Cranio-caudal mammogram of the left breast. Patient age 35.
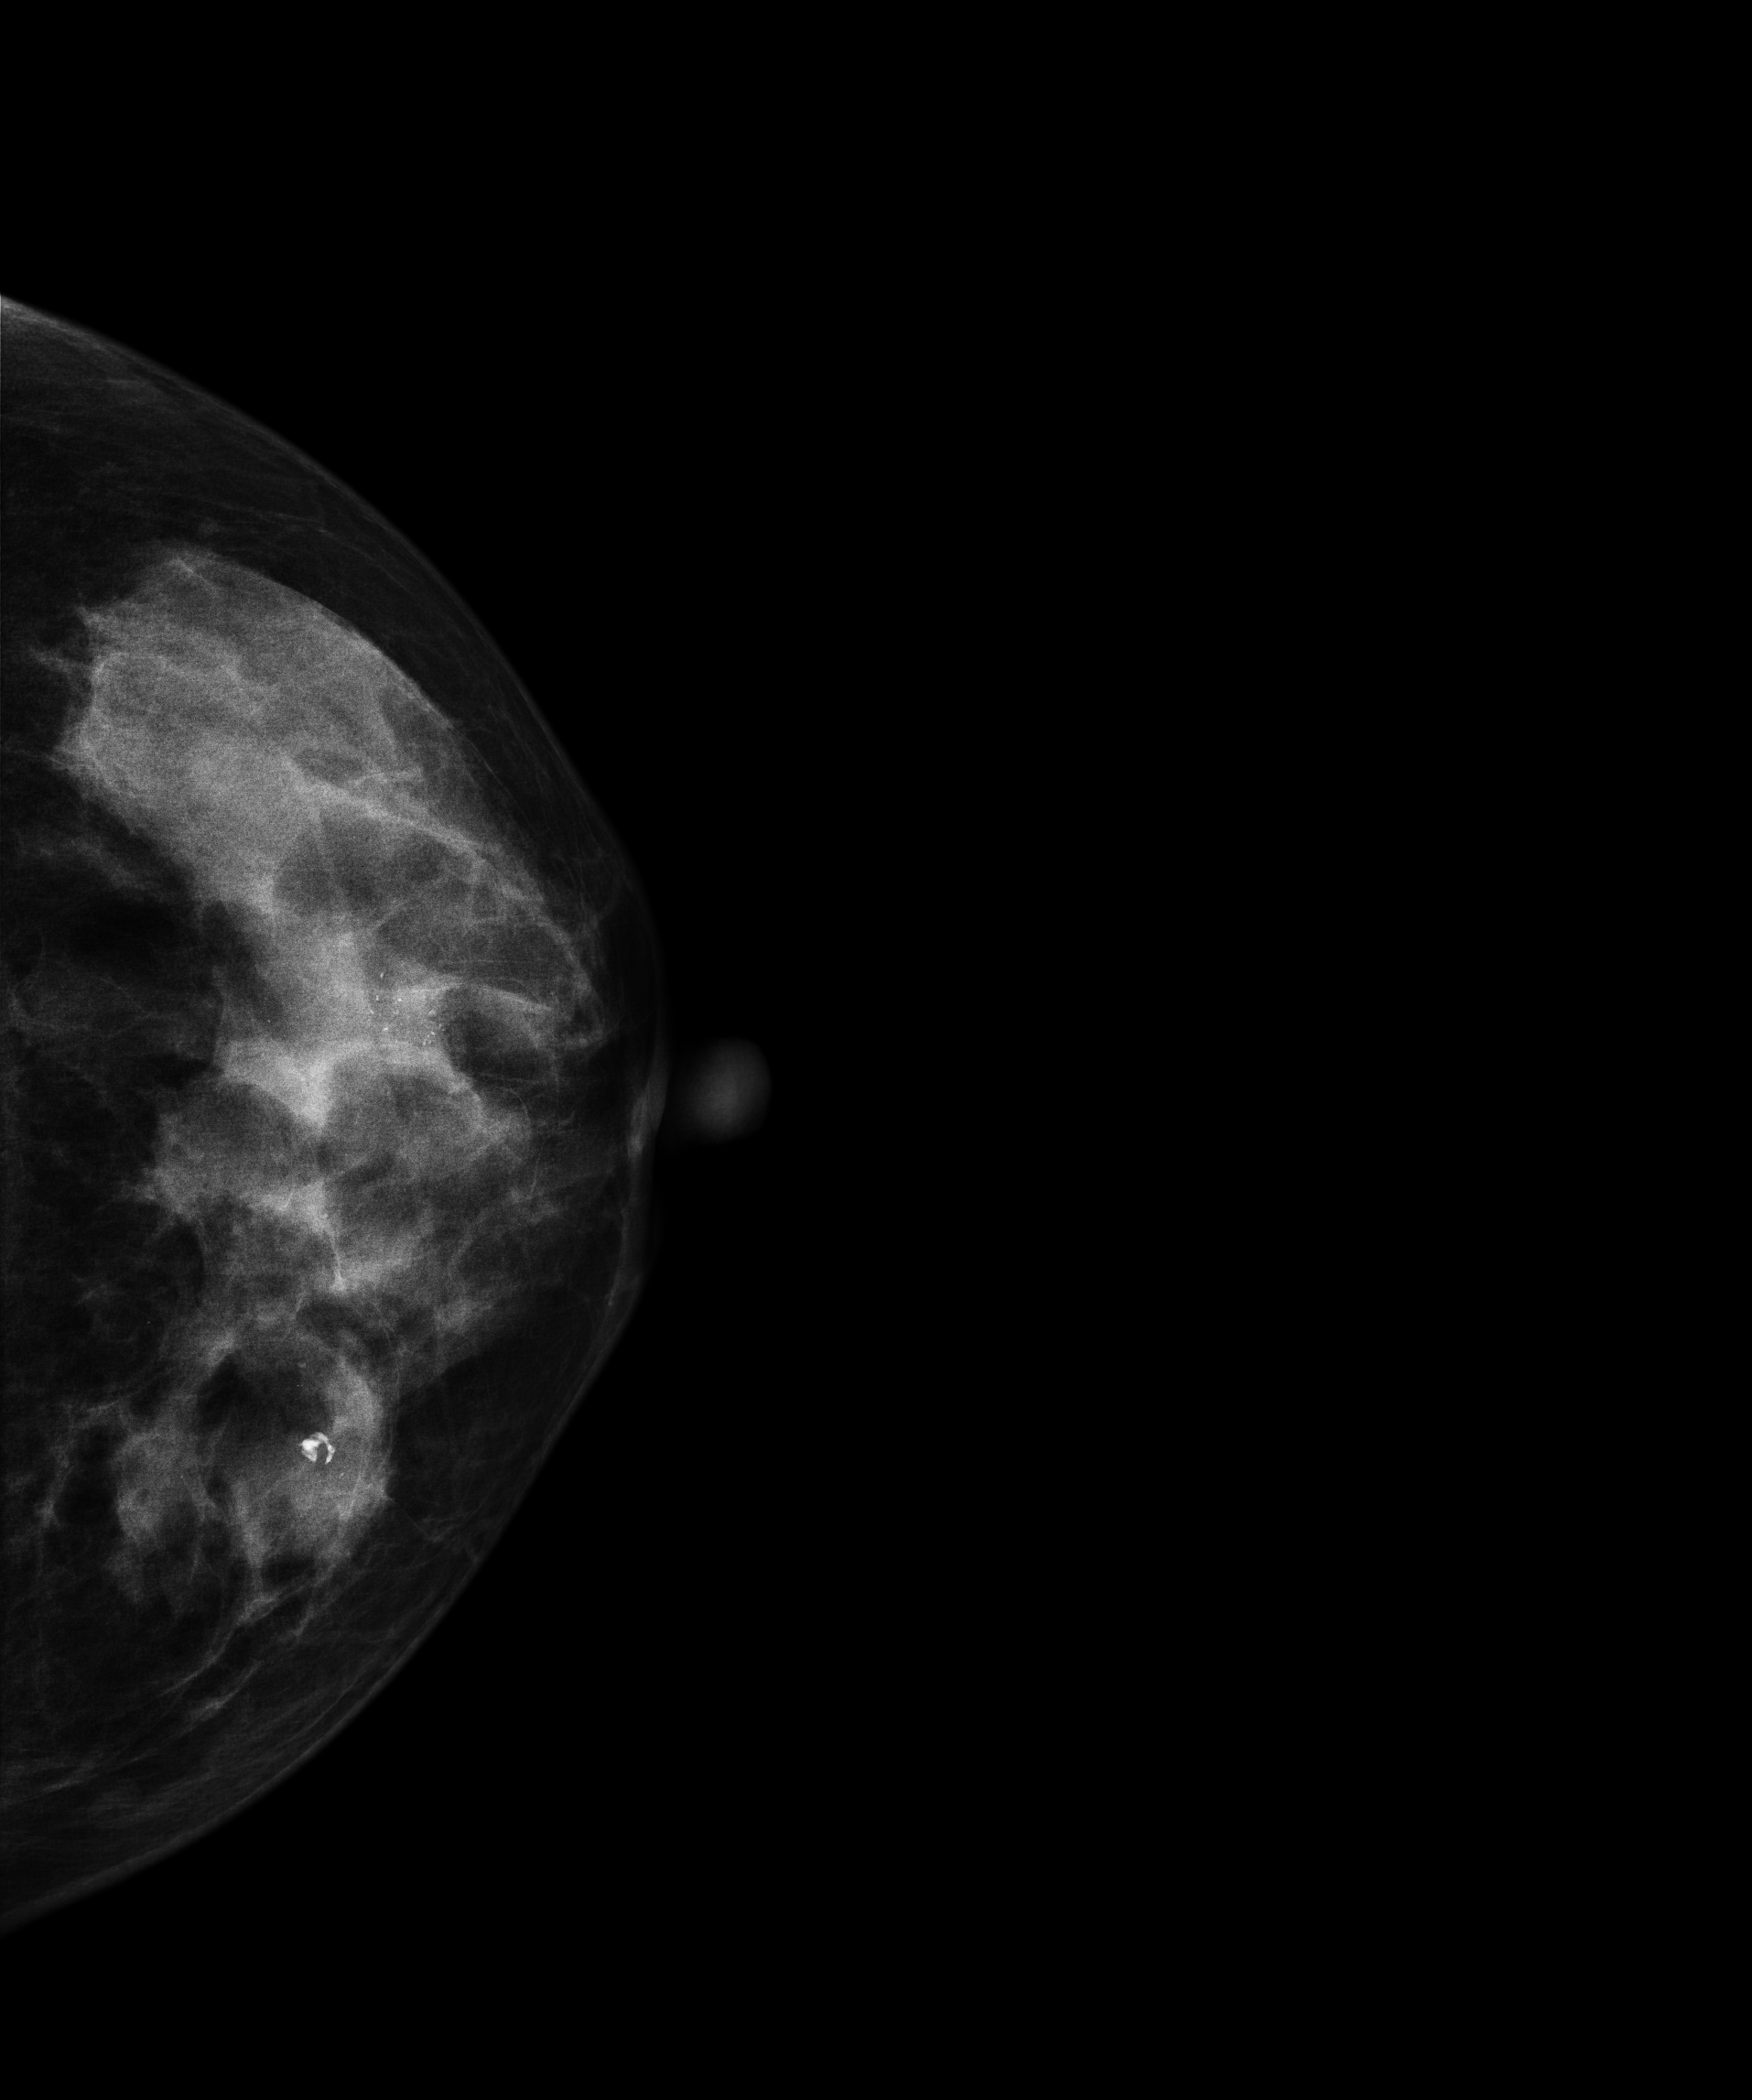
This breast has calcifications, biopsy-proven malignant. Molecular subtype: HER2-enriched.